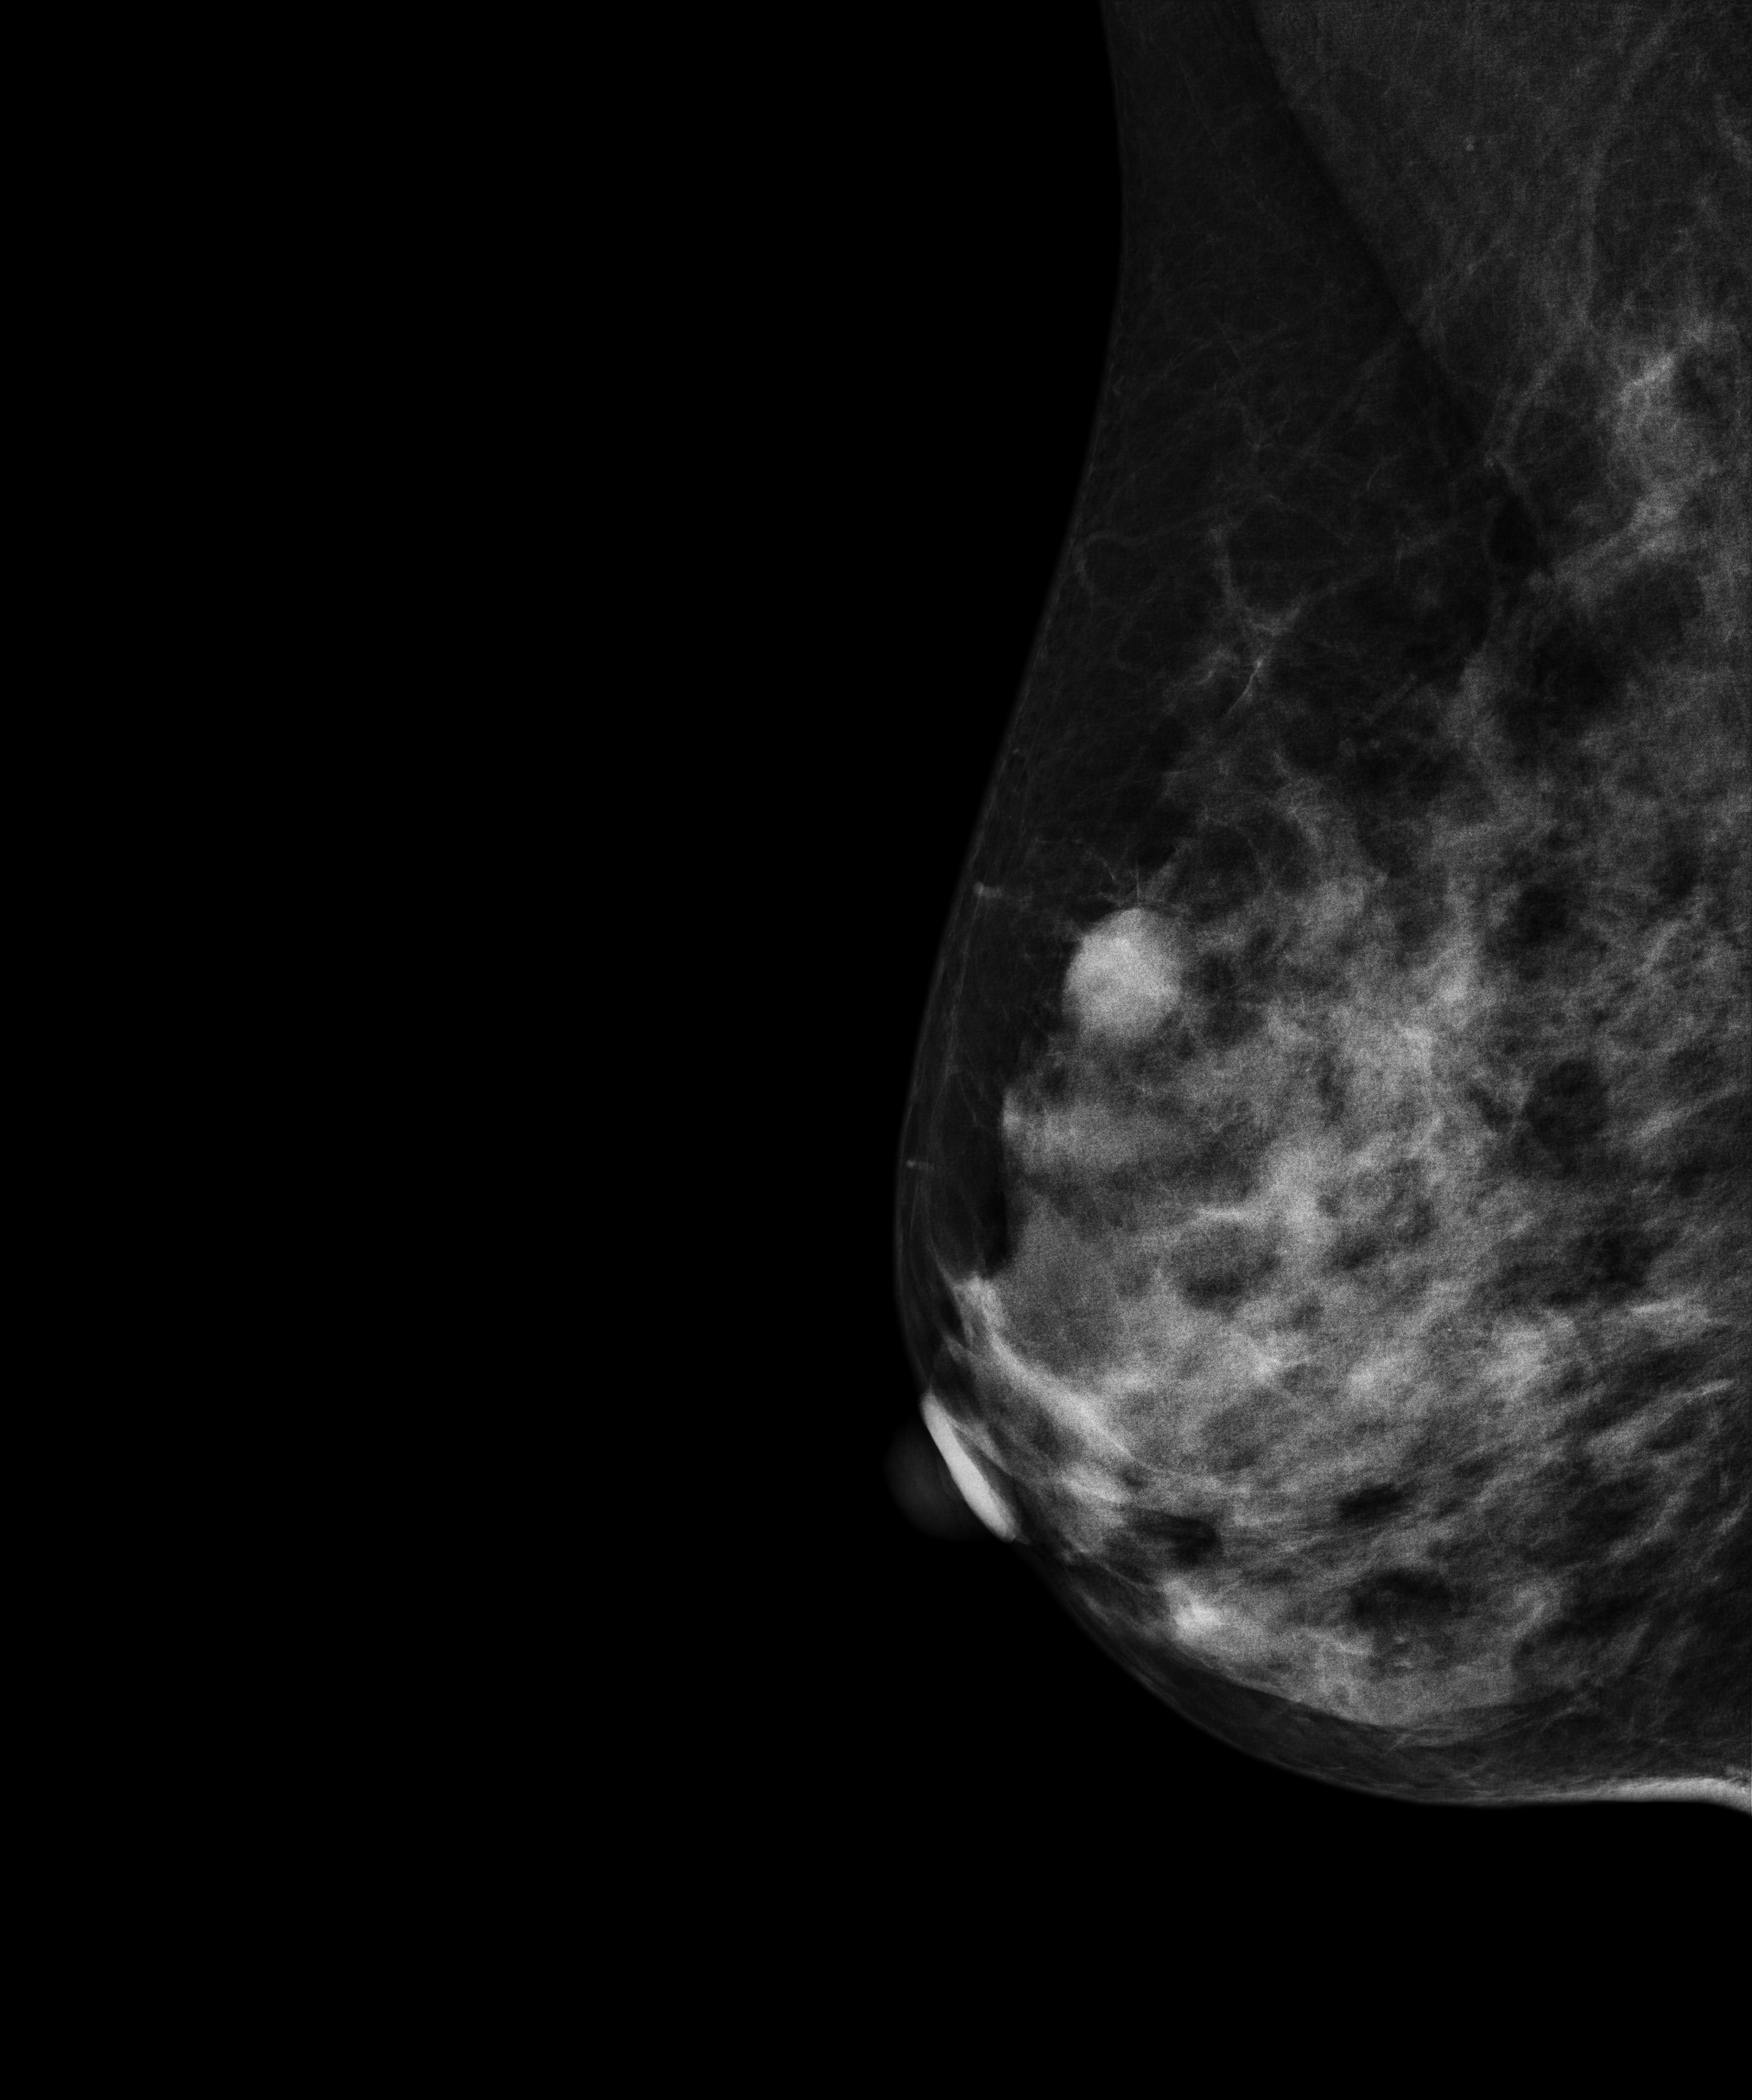
Mammogram — right medio-lateral oblique. Patient age 51.
This breast has a mass, pathology-confirmed malignant.